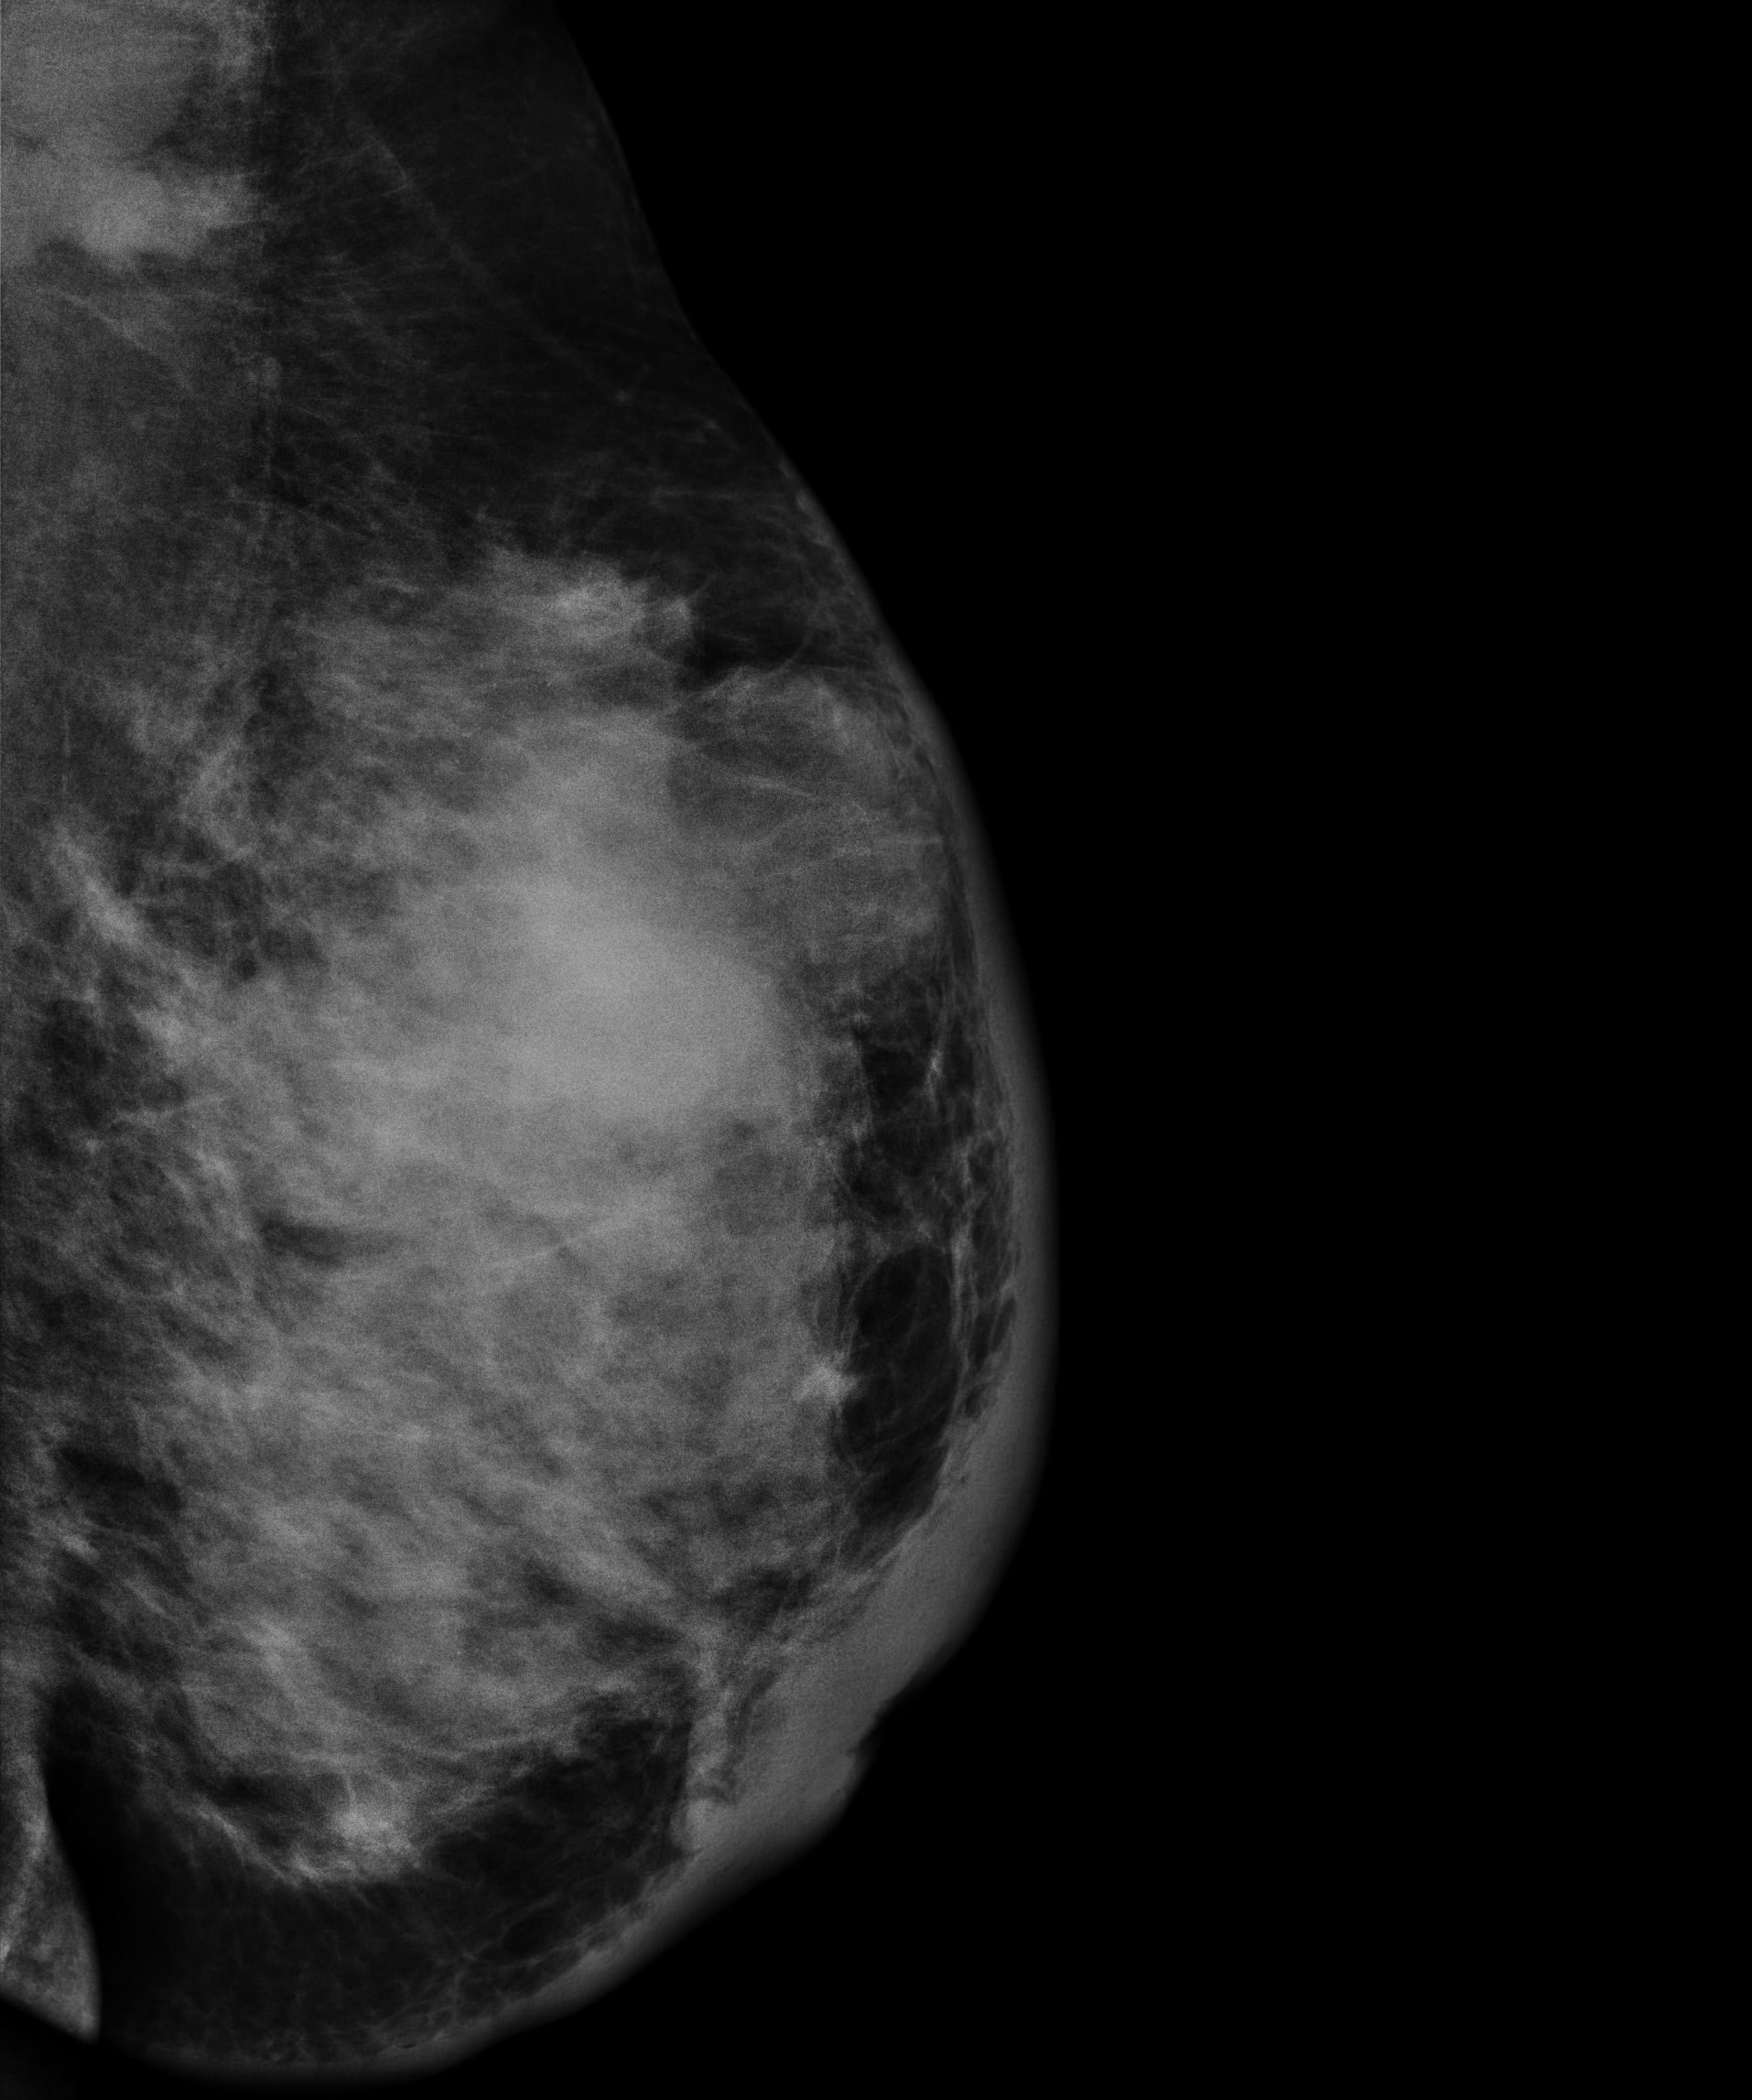
Left-breast mammogram, MLO. 56-year-old patient.
This breast has a mass, histologically confirmed malignant. Molecular subtype: HER2-enriched.